Left-breast mammogram, cranio-caudal. 32 y/o patient.
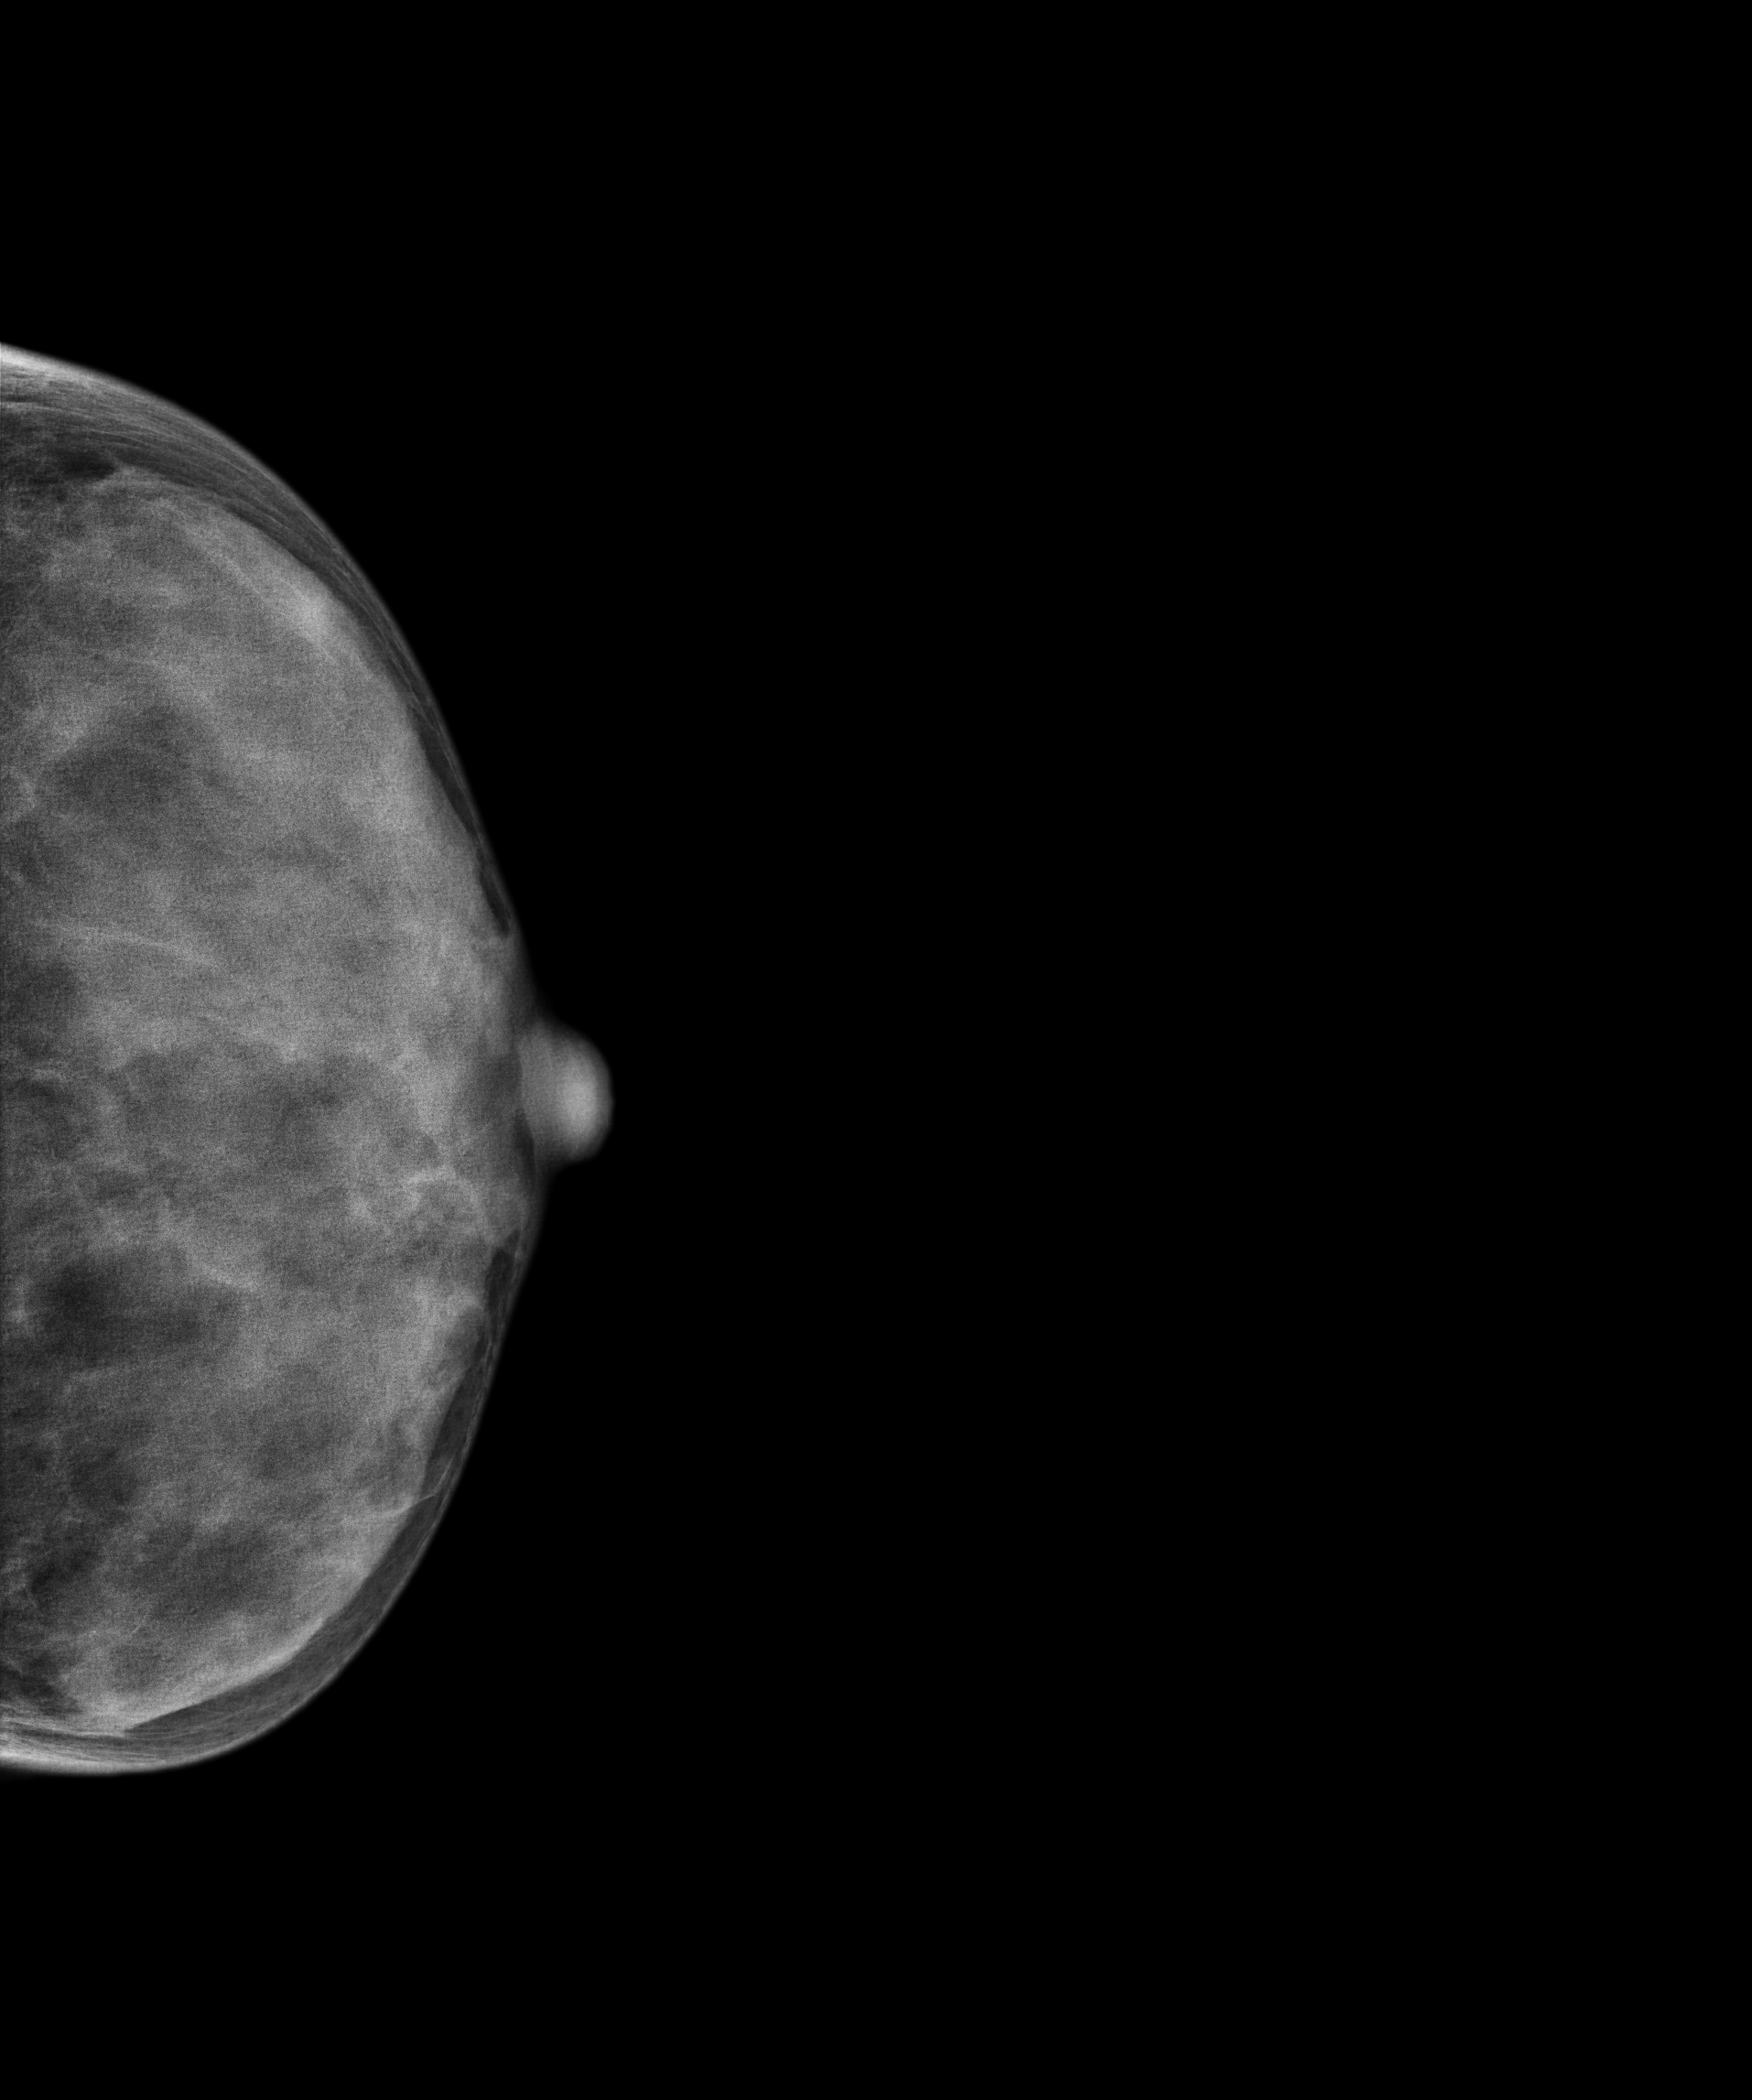
Contralateral breast — no documented abnormality on this side.